Cranio-caudal mammogram of the left breast. 41-year-old patient.
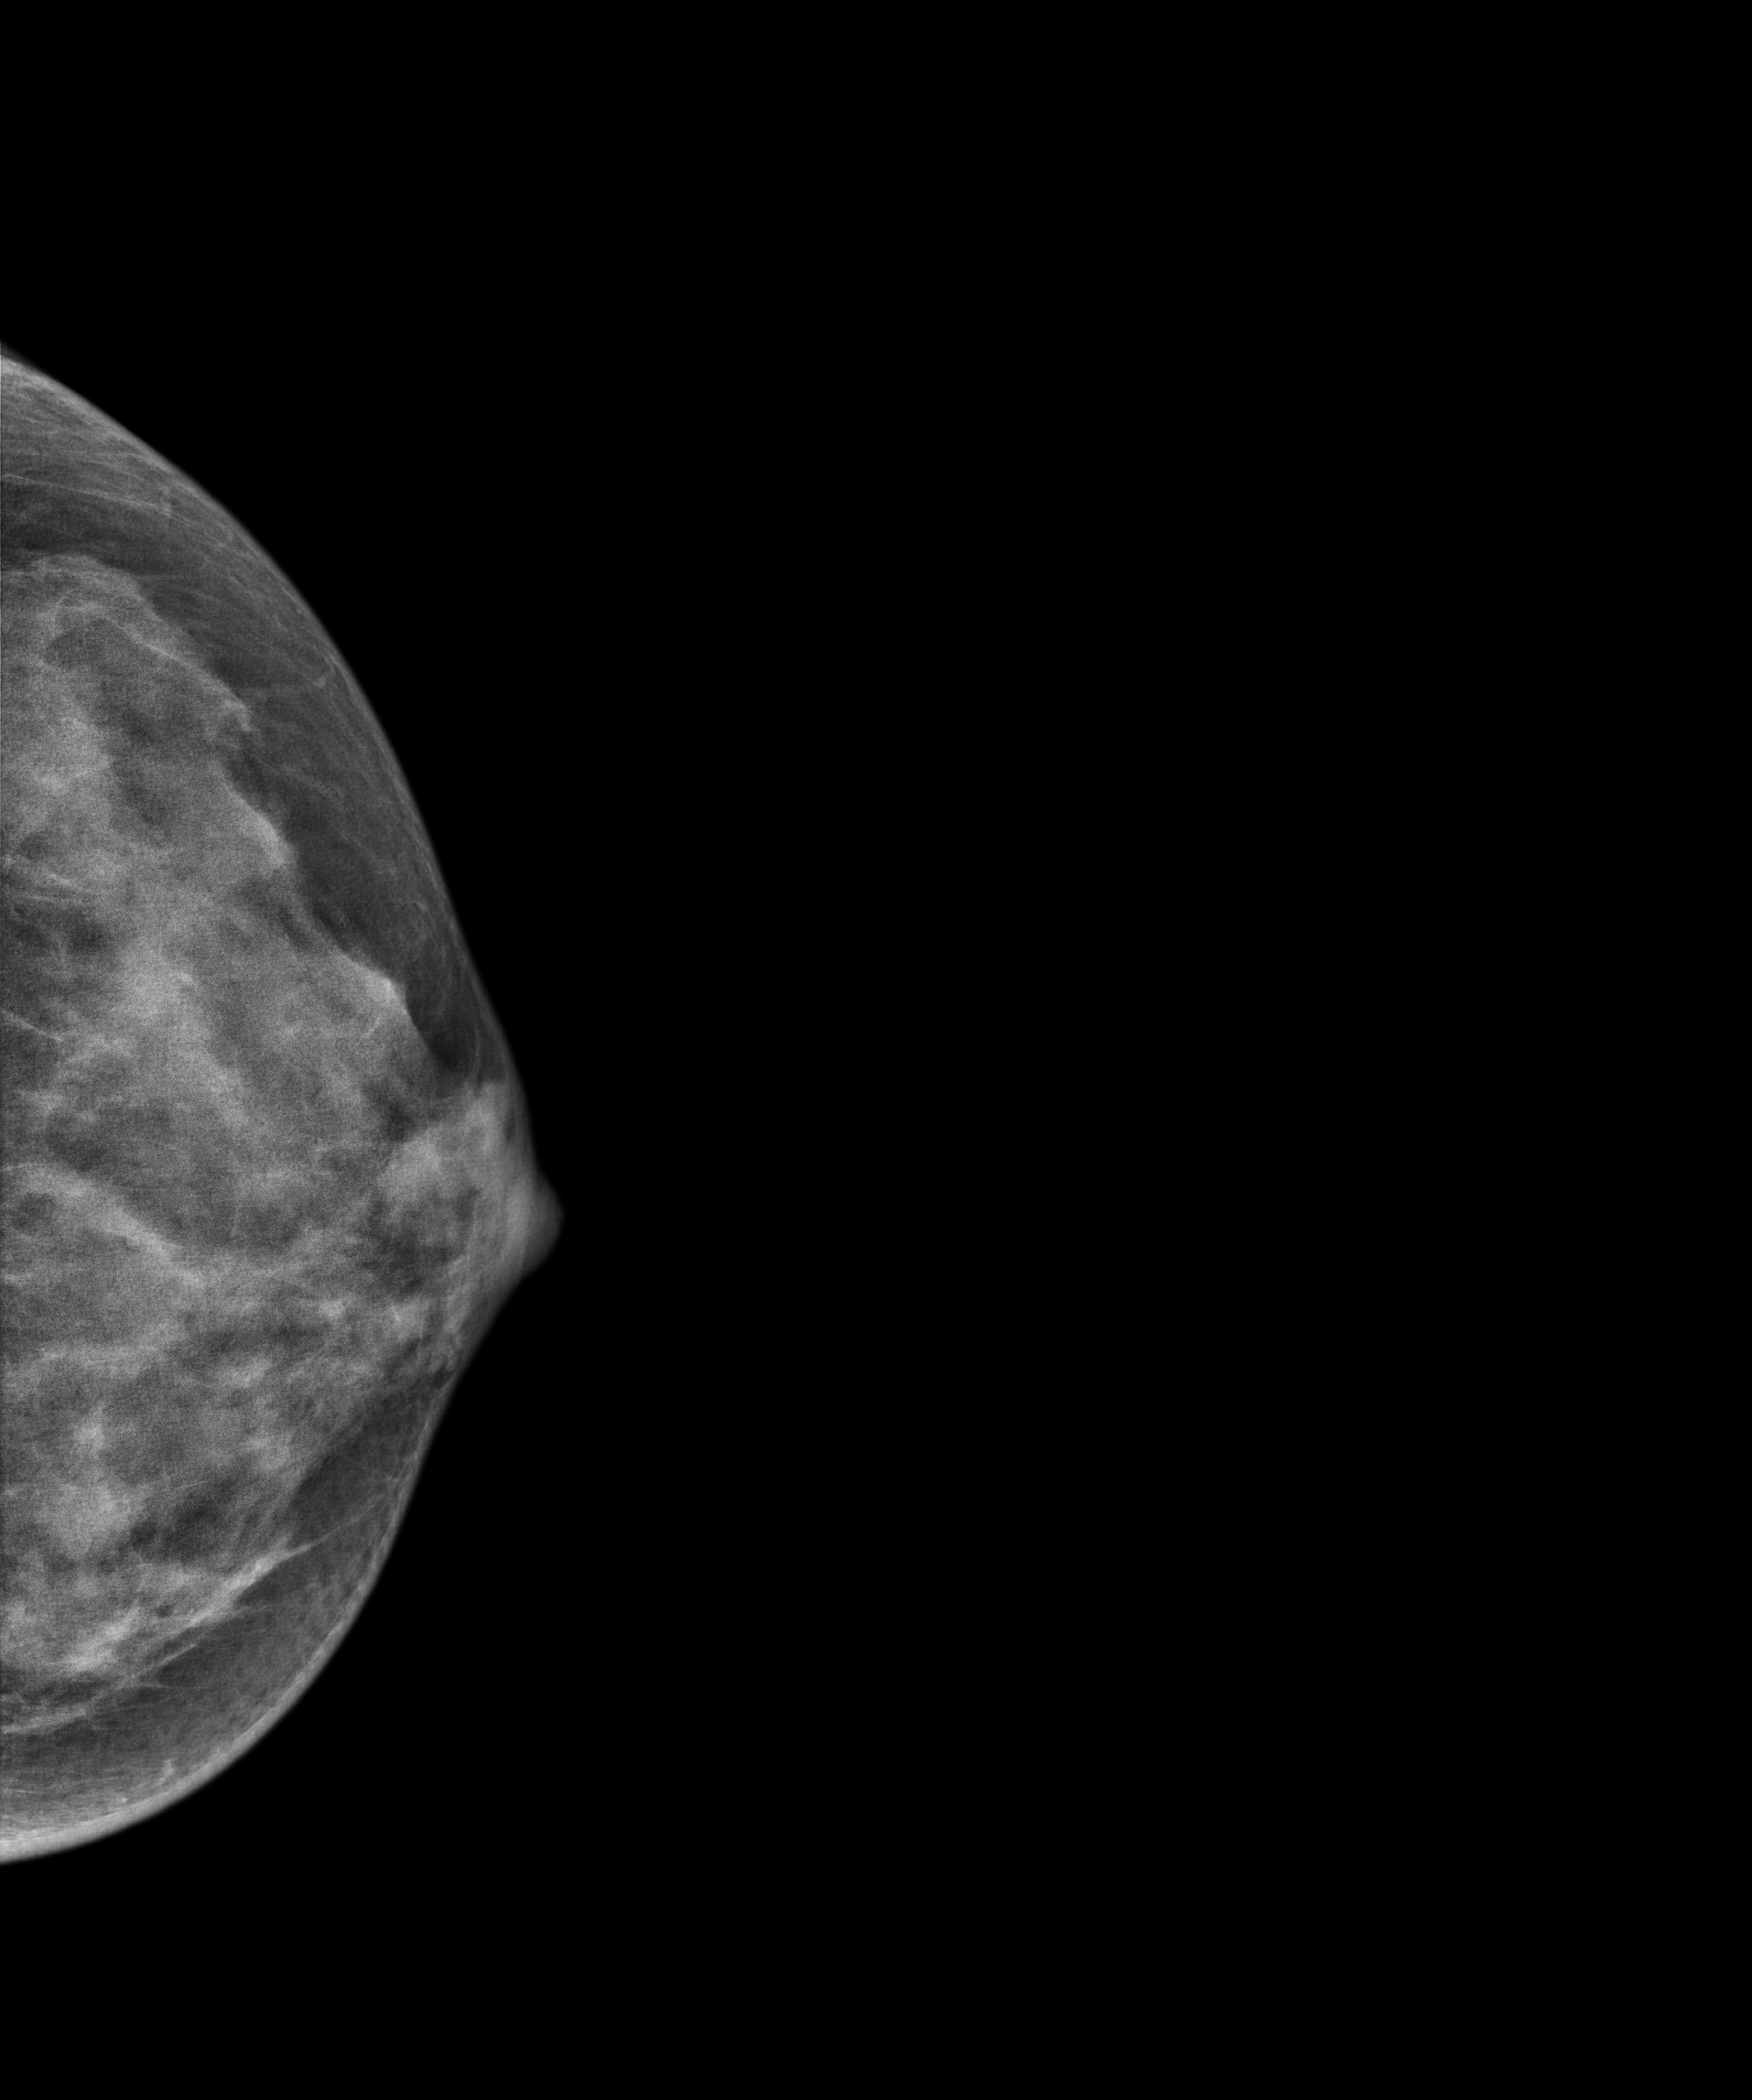
This breast has a mass, biopsy-confirmed malignant.